Digital mammography. Left breast, MLO projection. Patient age 75.
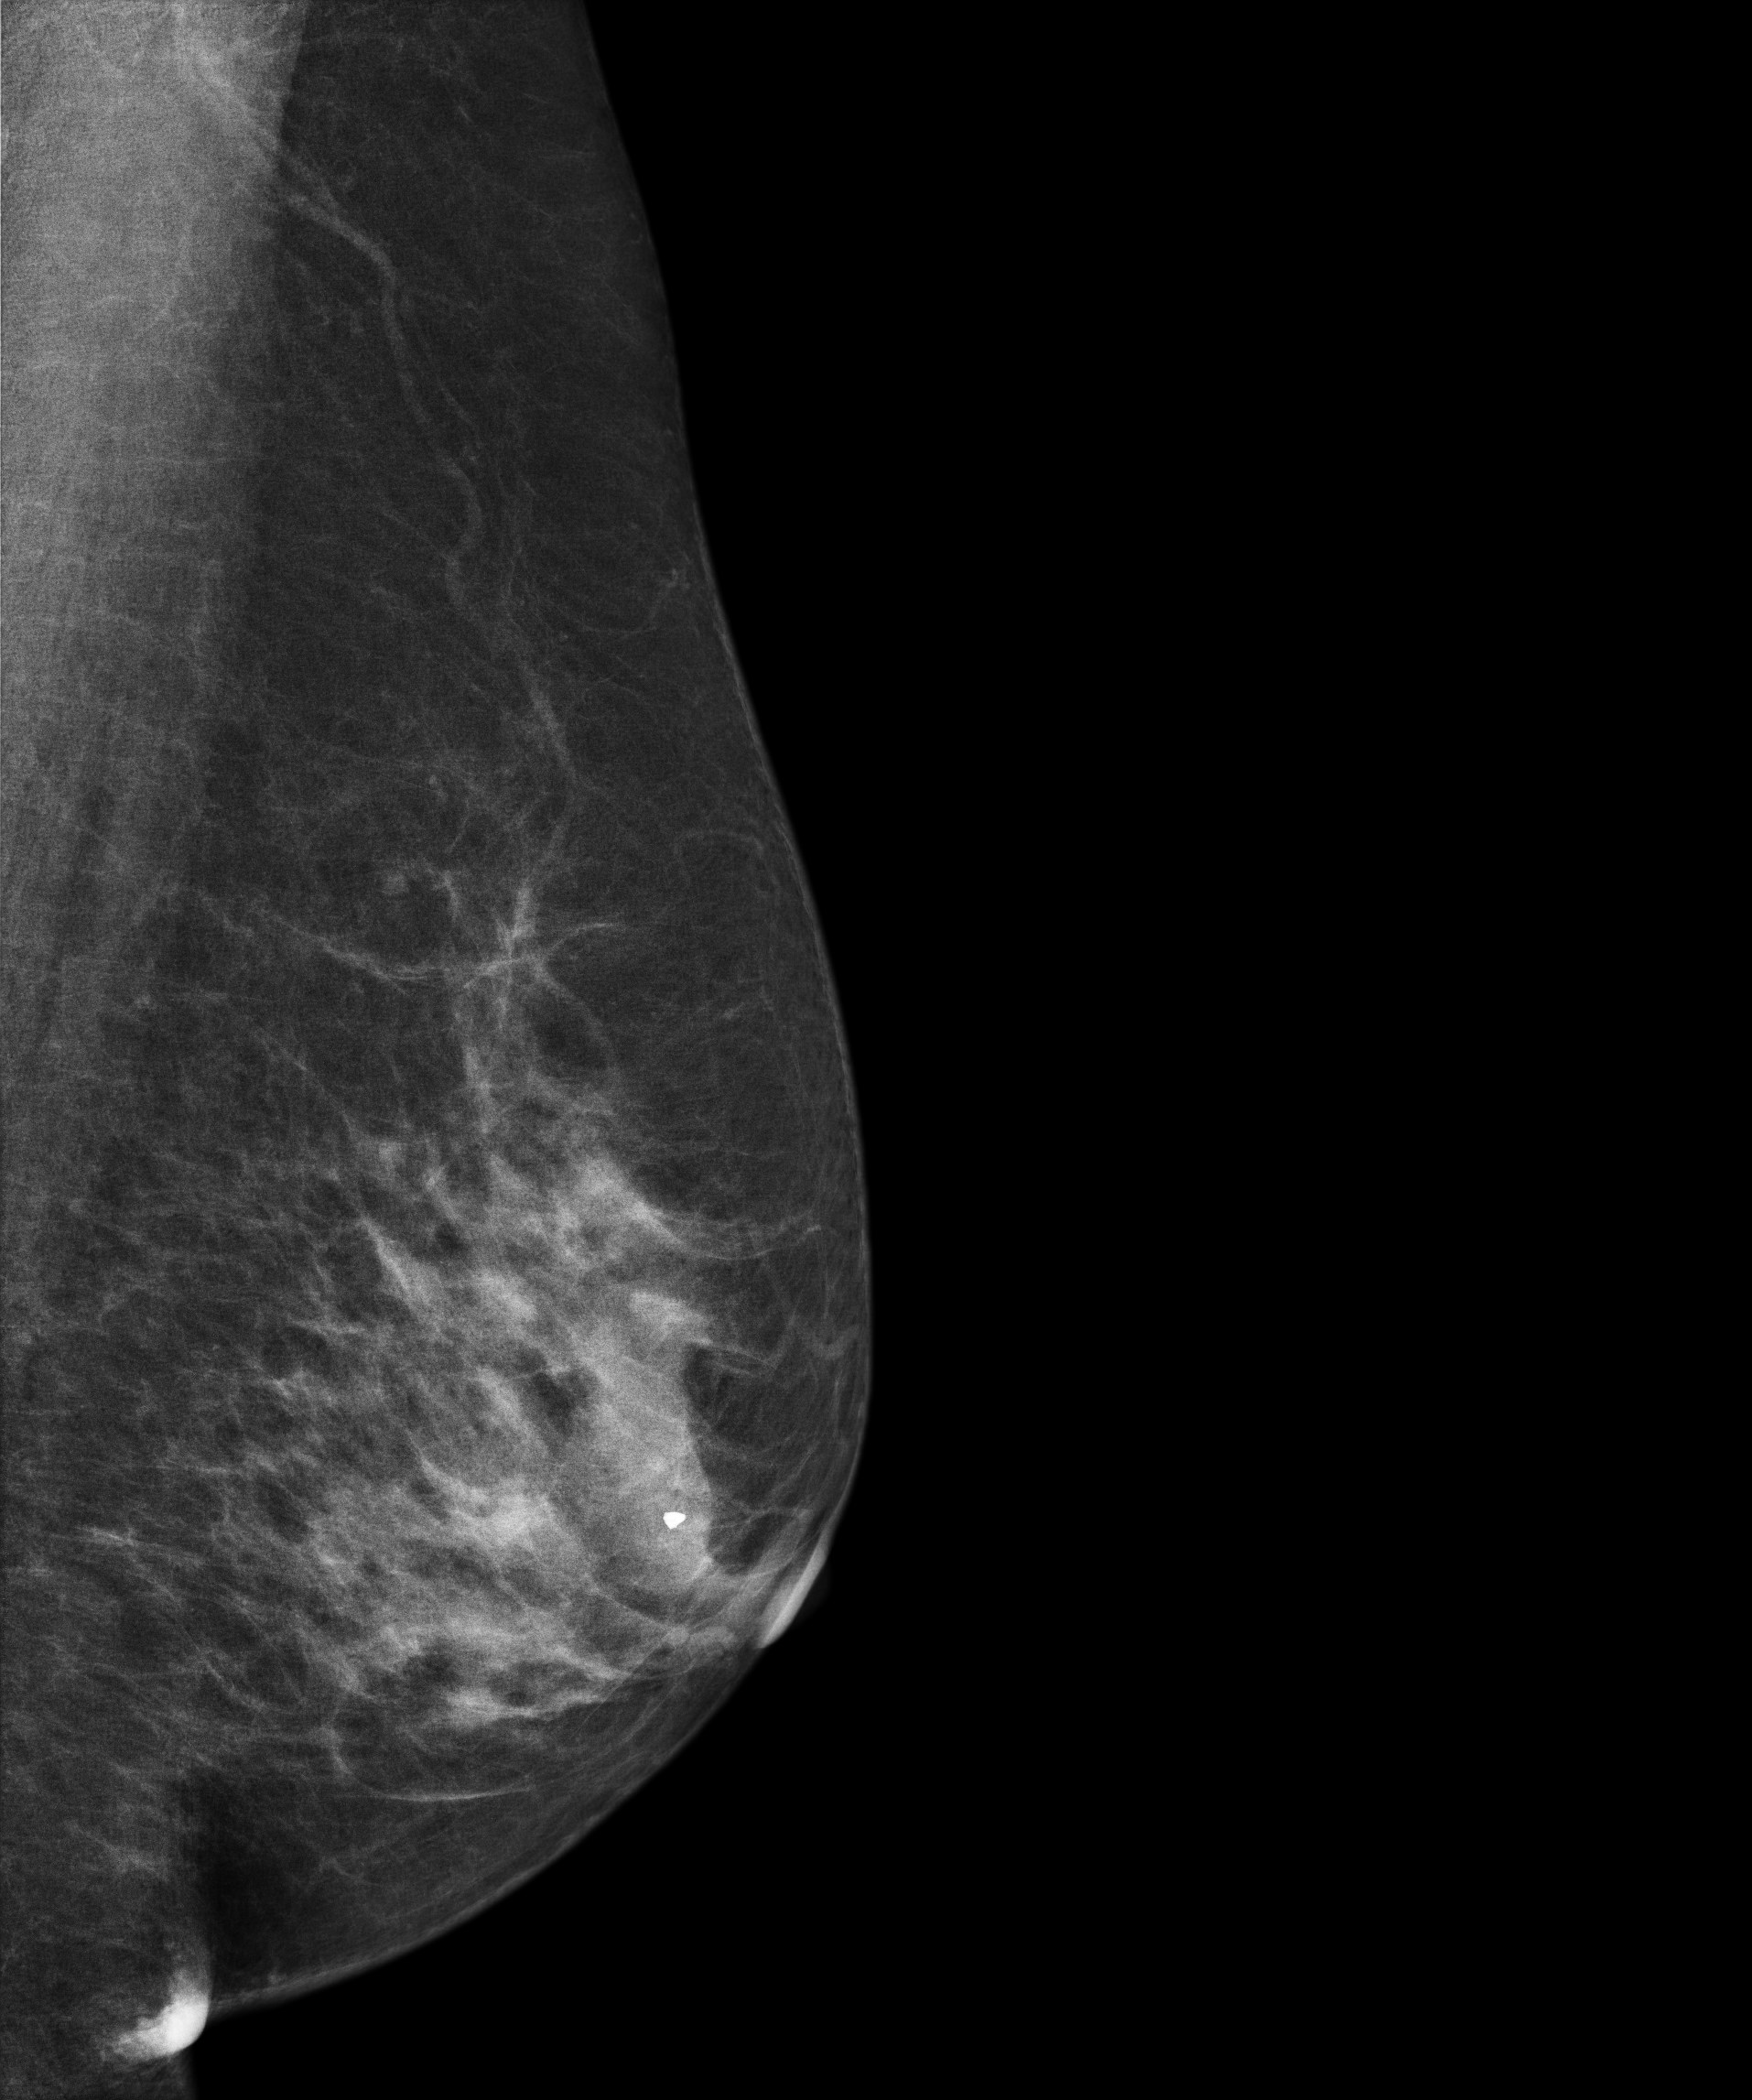
Contralateral breast — no documented abnormality on this side.